Digital mammography. Right breast, cranio-caudal projection. 40 y/o patient.
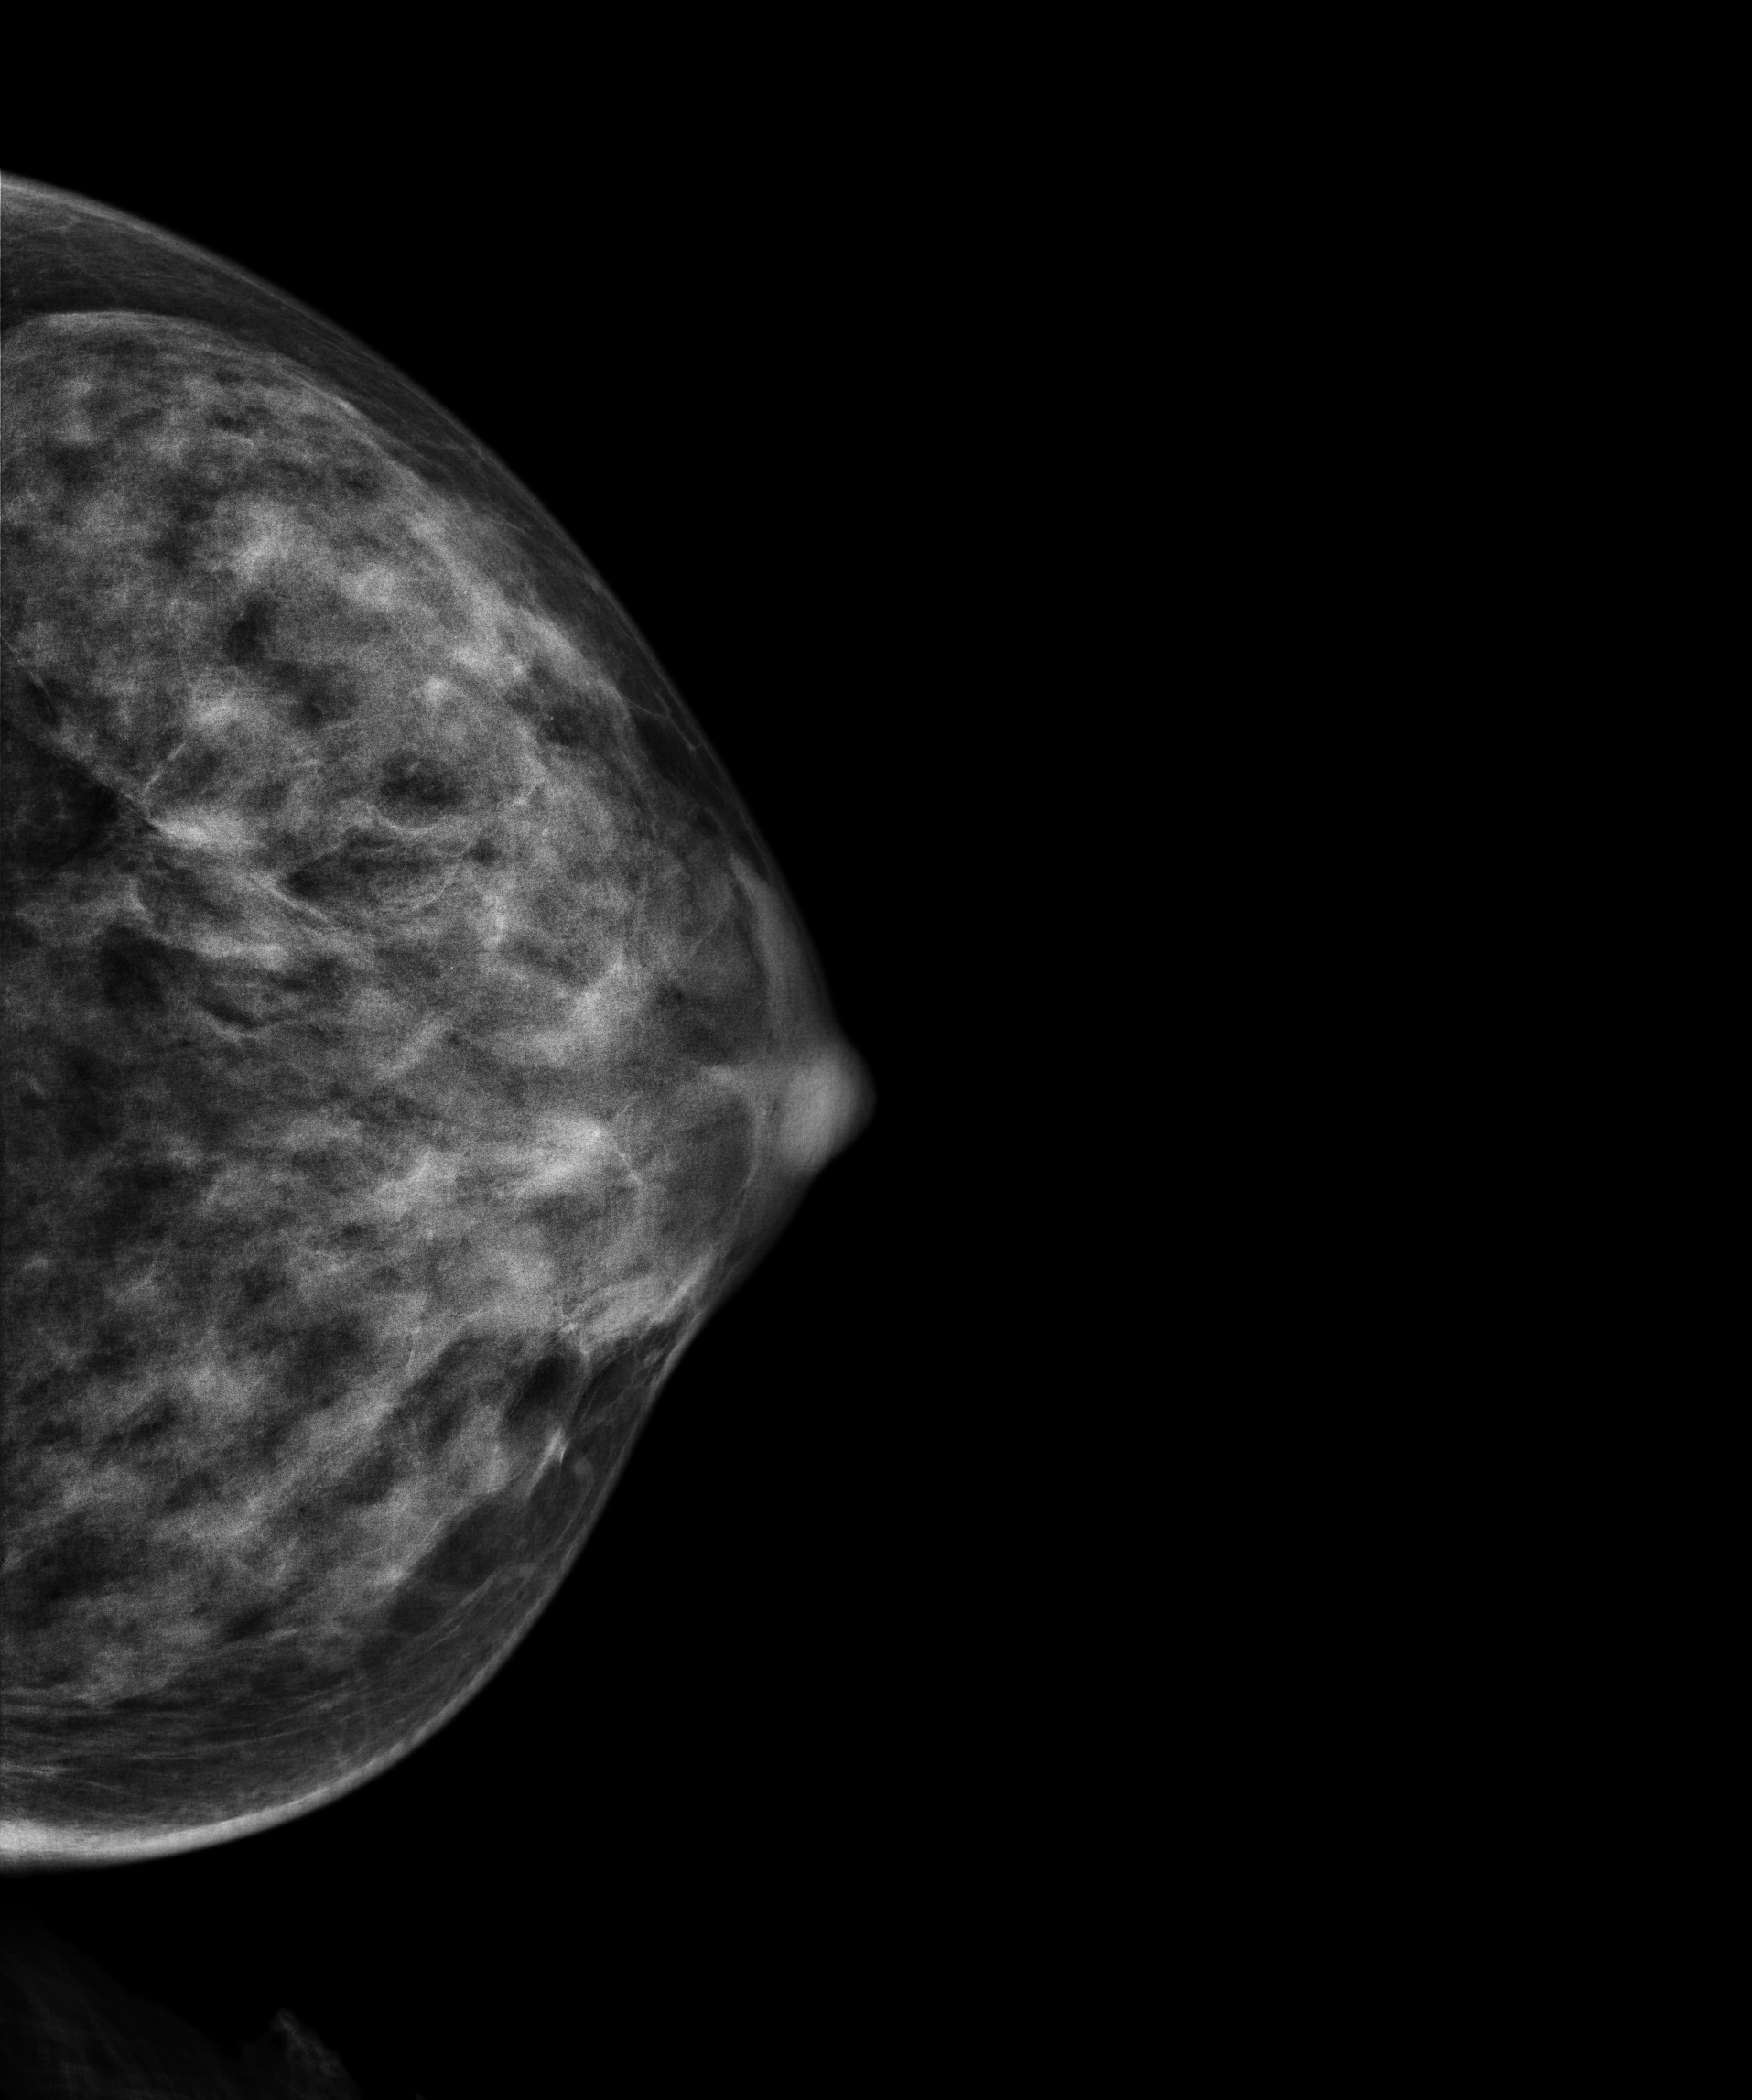
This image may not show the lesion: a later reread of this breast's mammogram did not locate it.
This breast has calcifications, pathology-confirmed malignant. Molecular subtype: triple-negative.